Mammogram, right breast, CC view. Patient age 57.
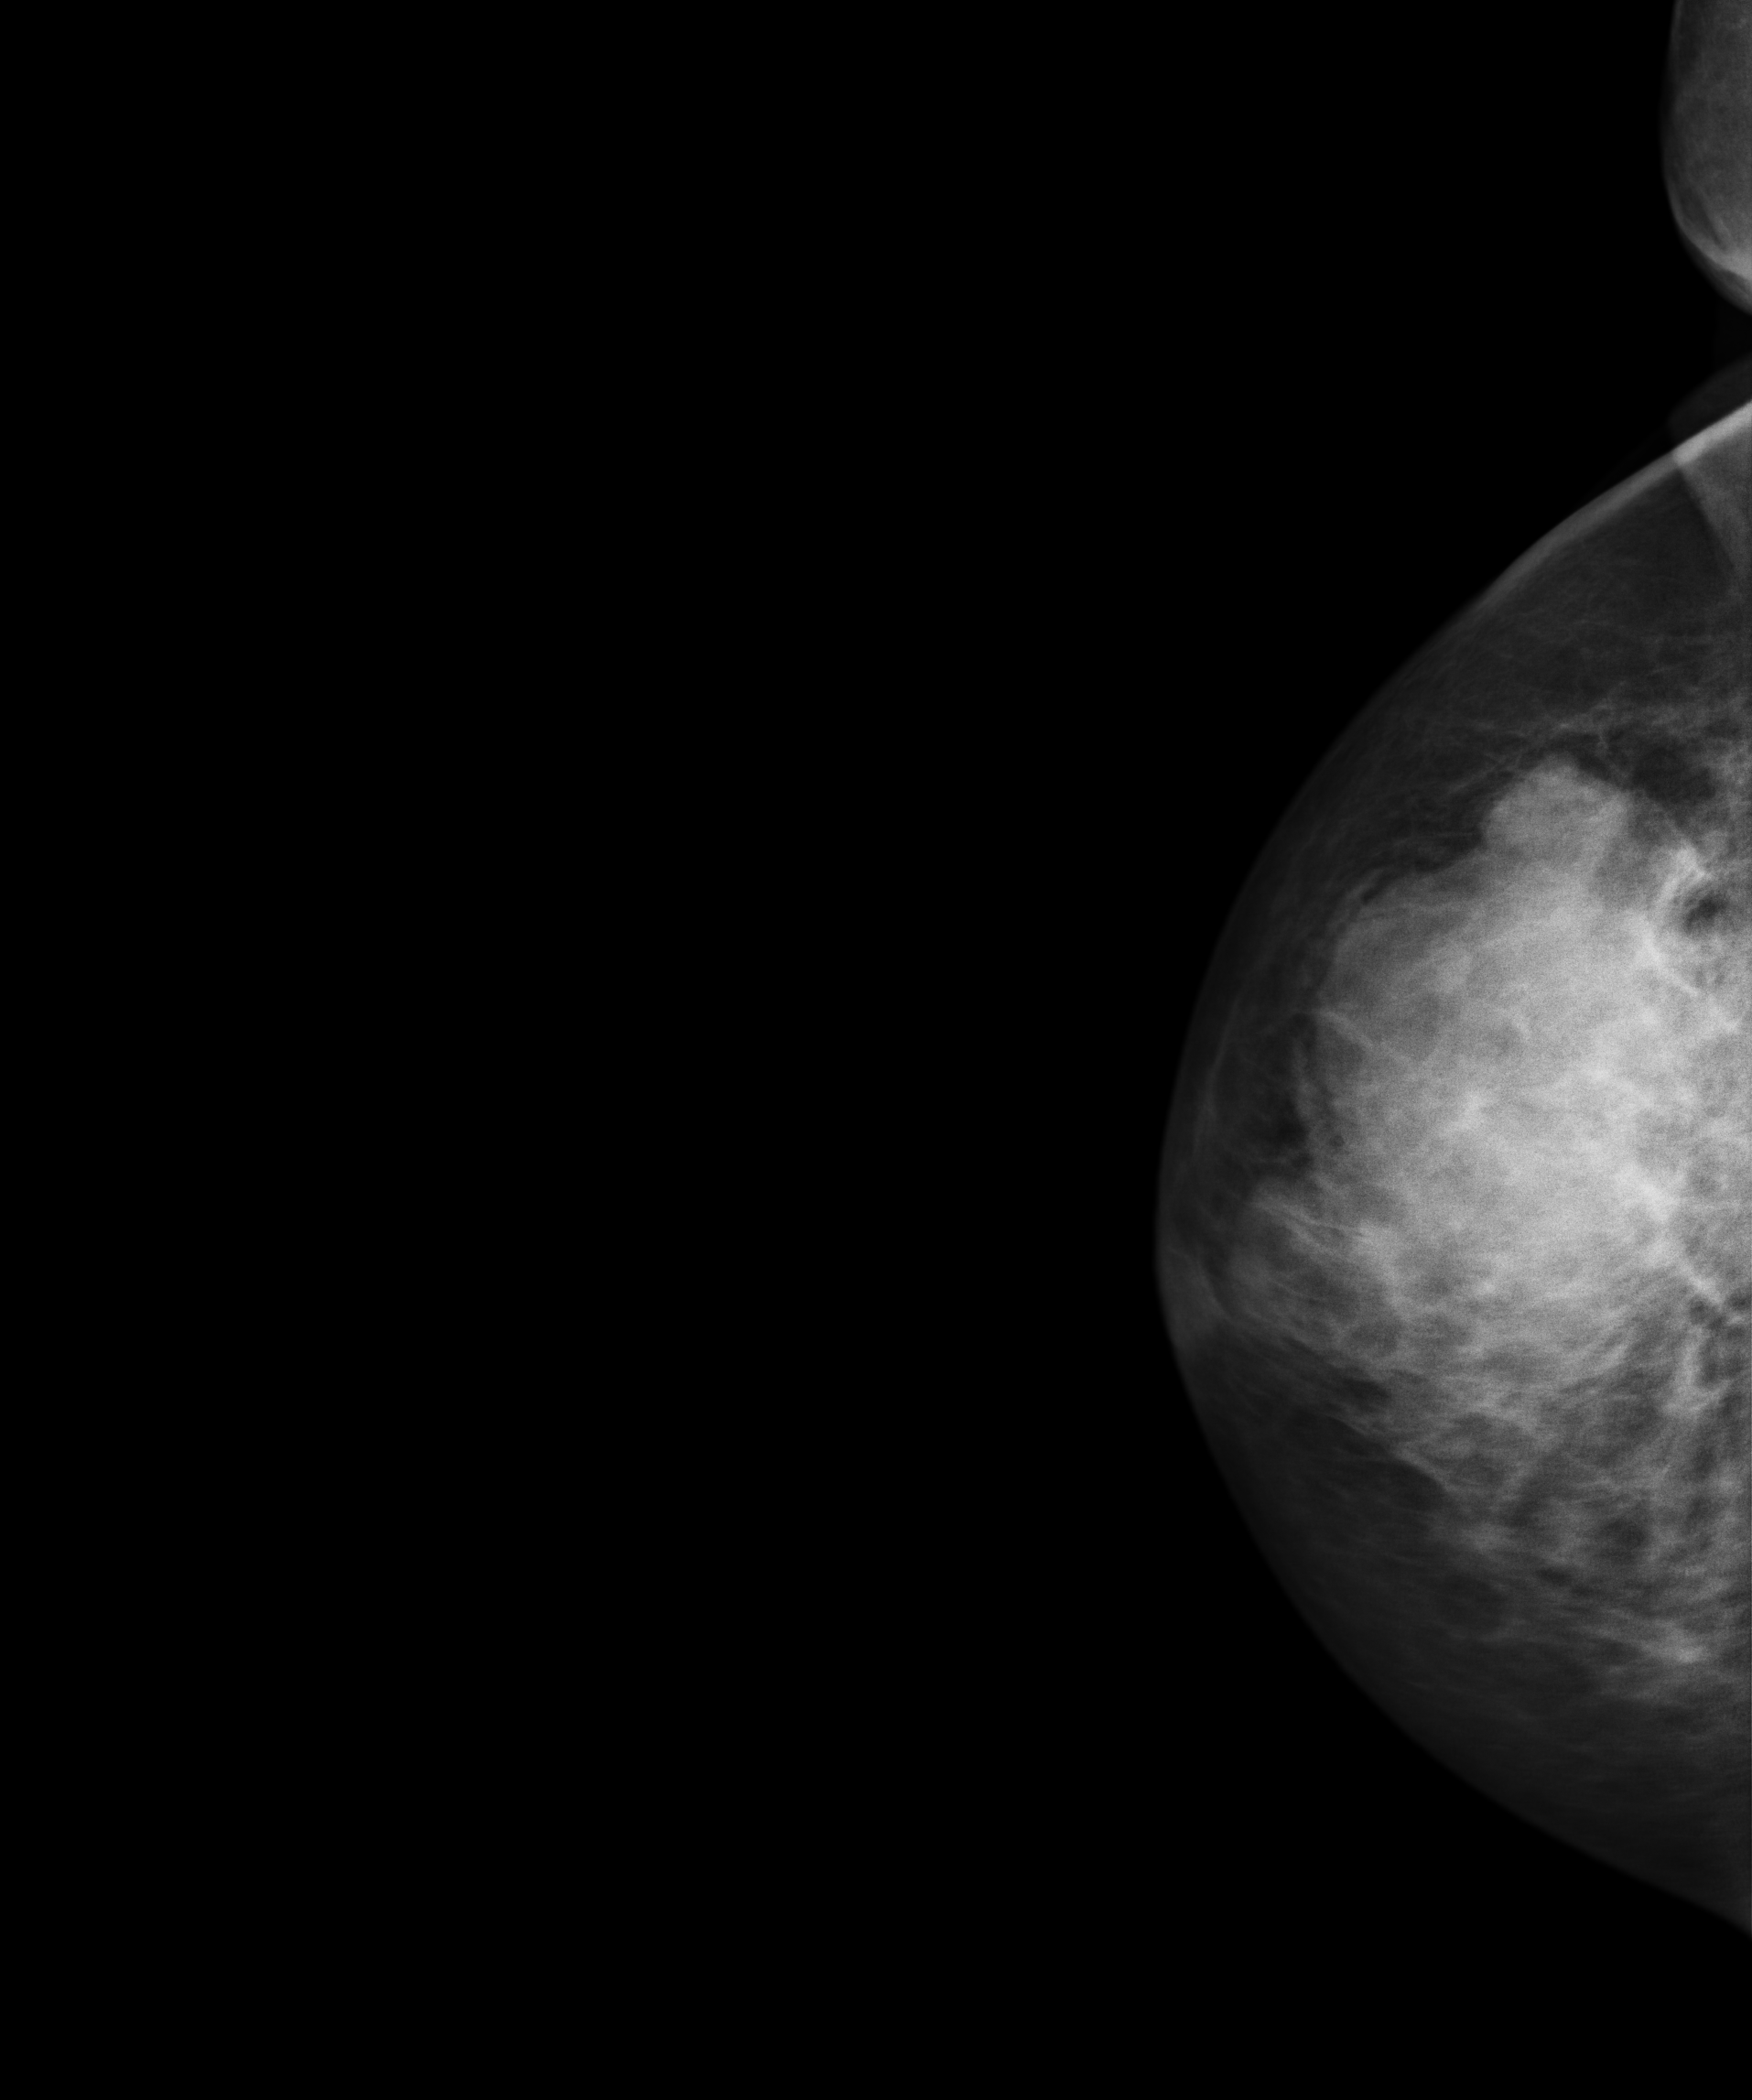
This breast has a mass, biopsy-proven malignant.